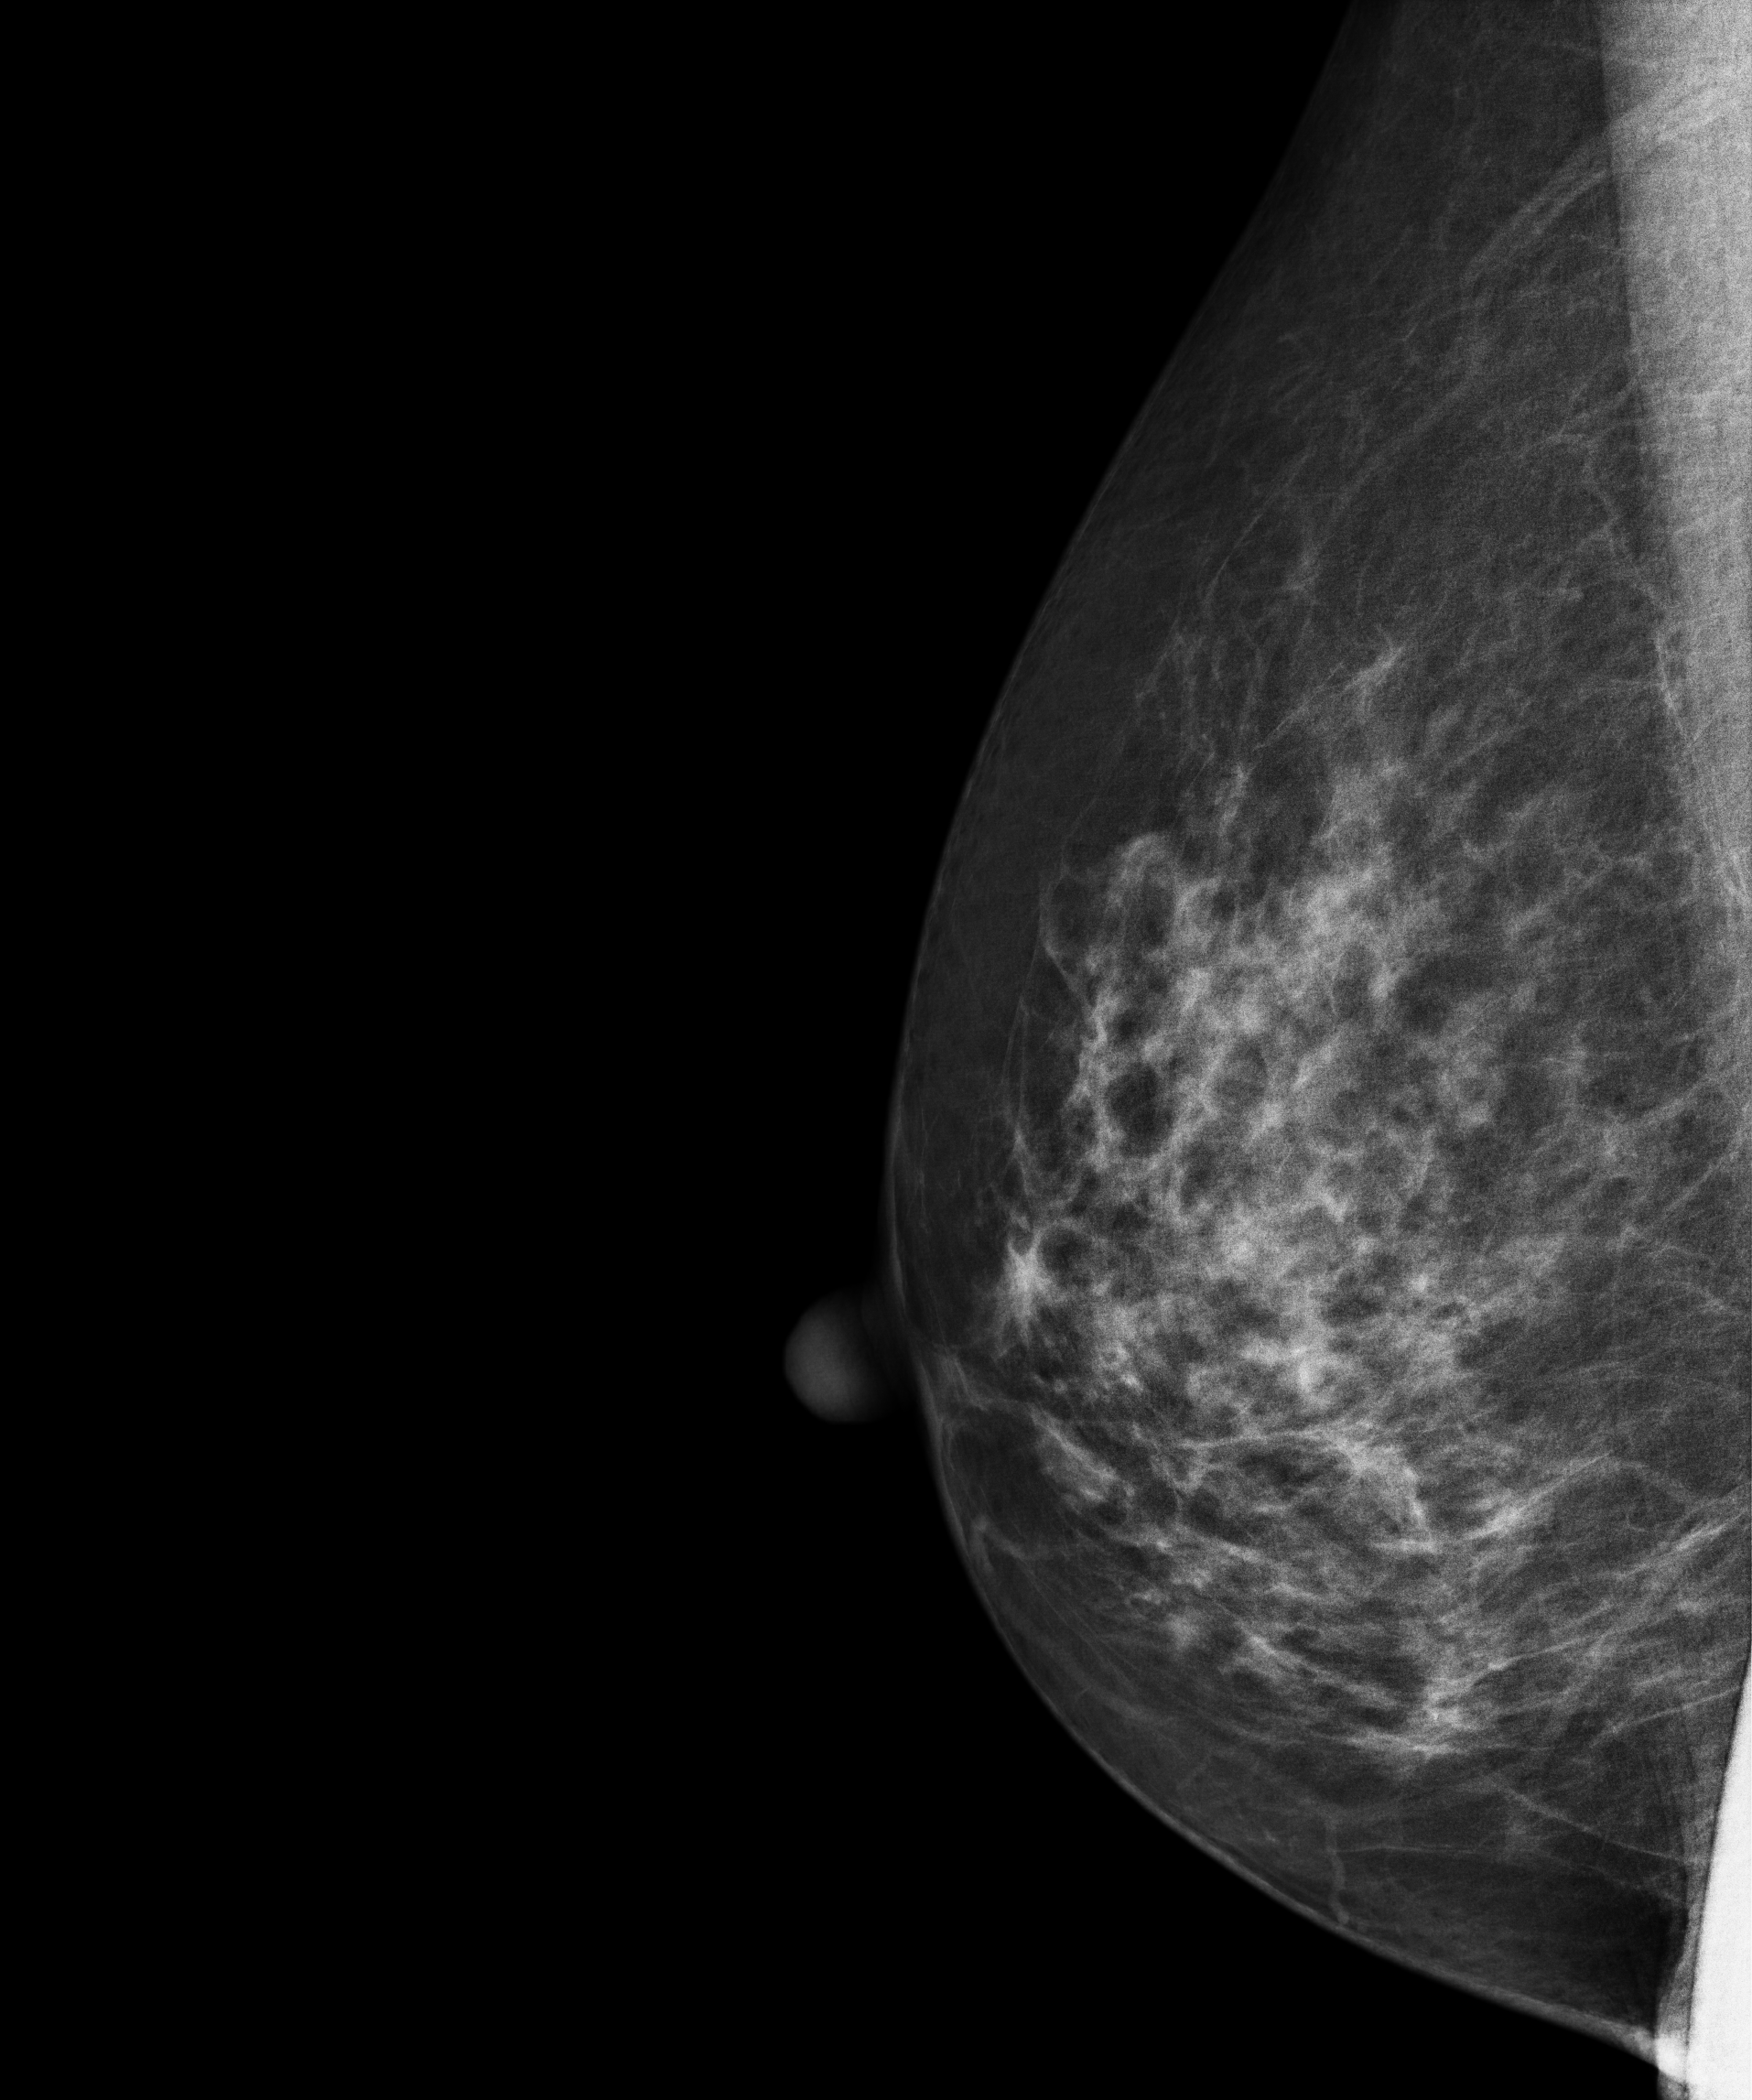
Mammogram — right MLO. 69 y/o patient.
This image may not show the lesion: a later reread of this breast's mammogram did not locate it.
This breast has a mass, biopsy-proven malignant.